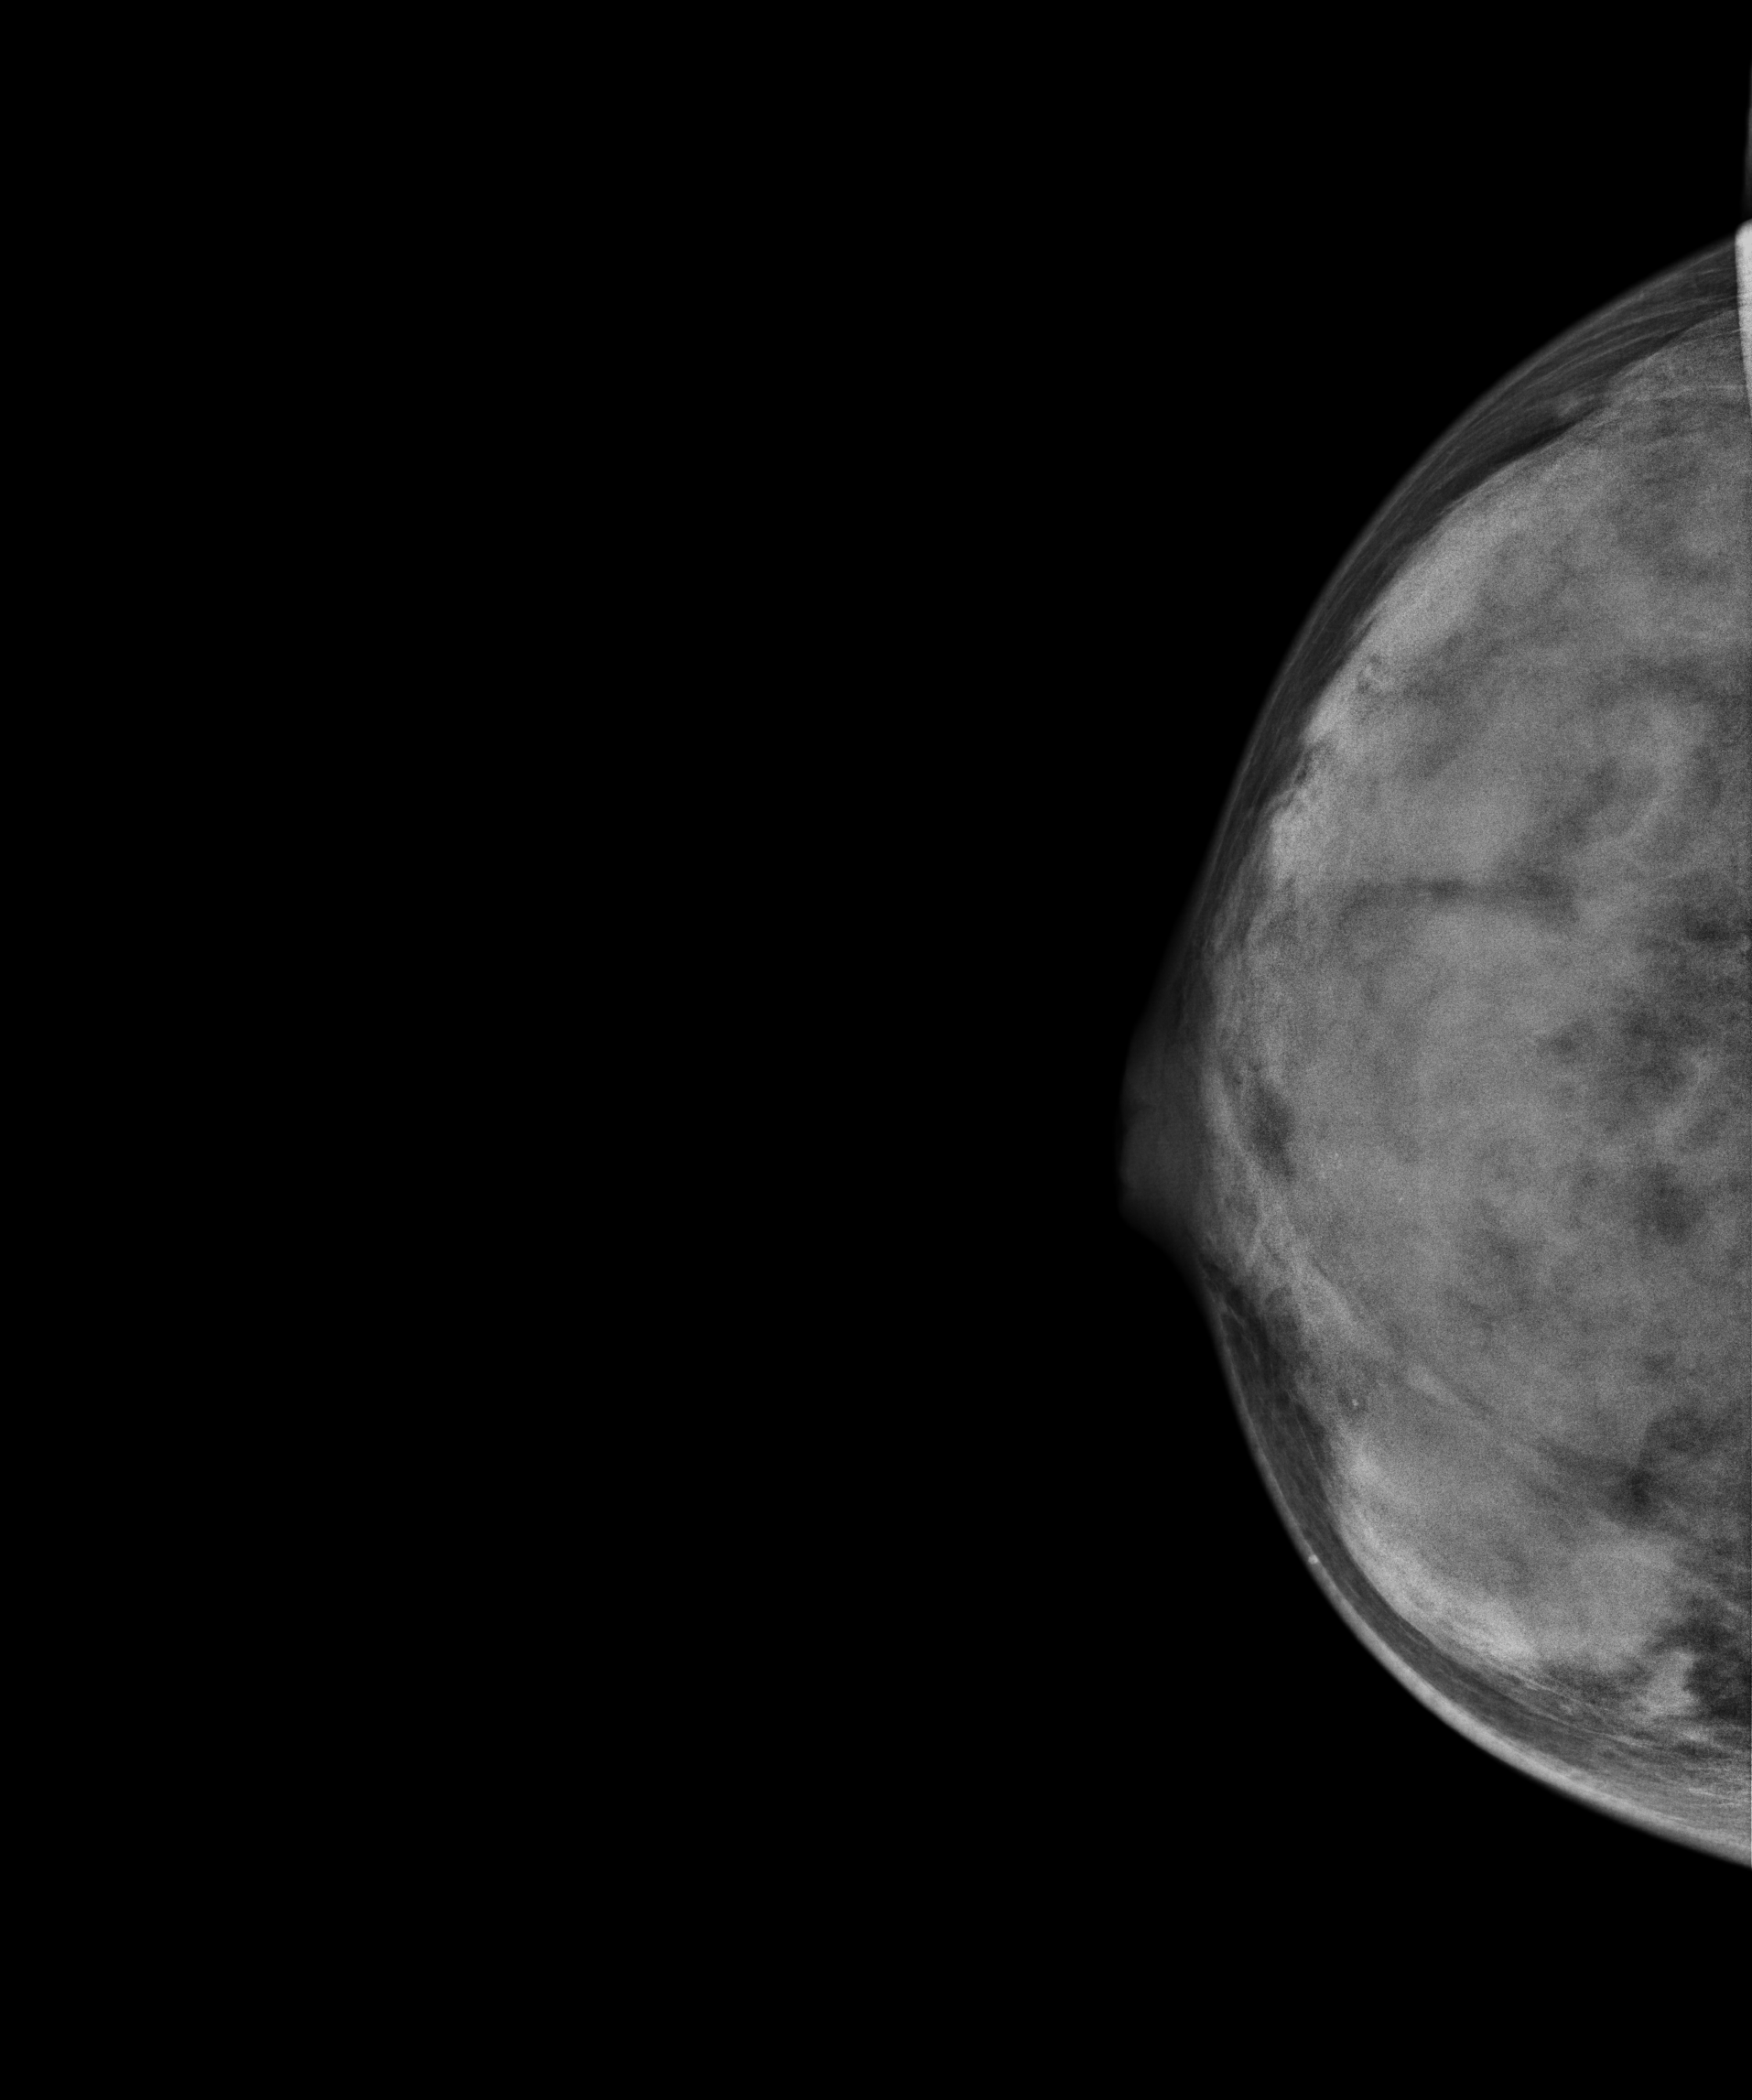
CC mammogram of the right breast. 43-year-old patient.
This breast has a mass, pathology-confirmed benign.